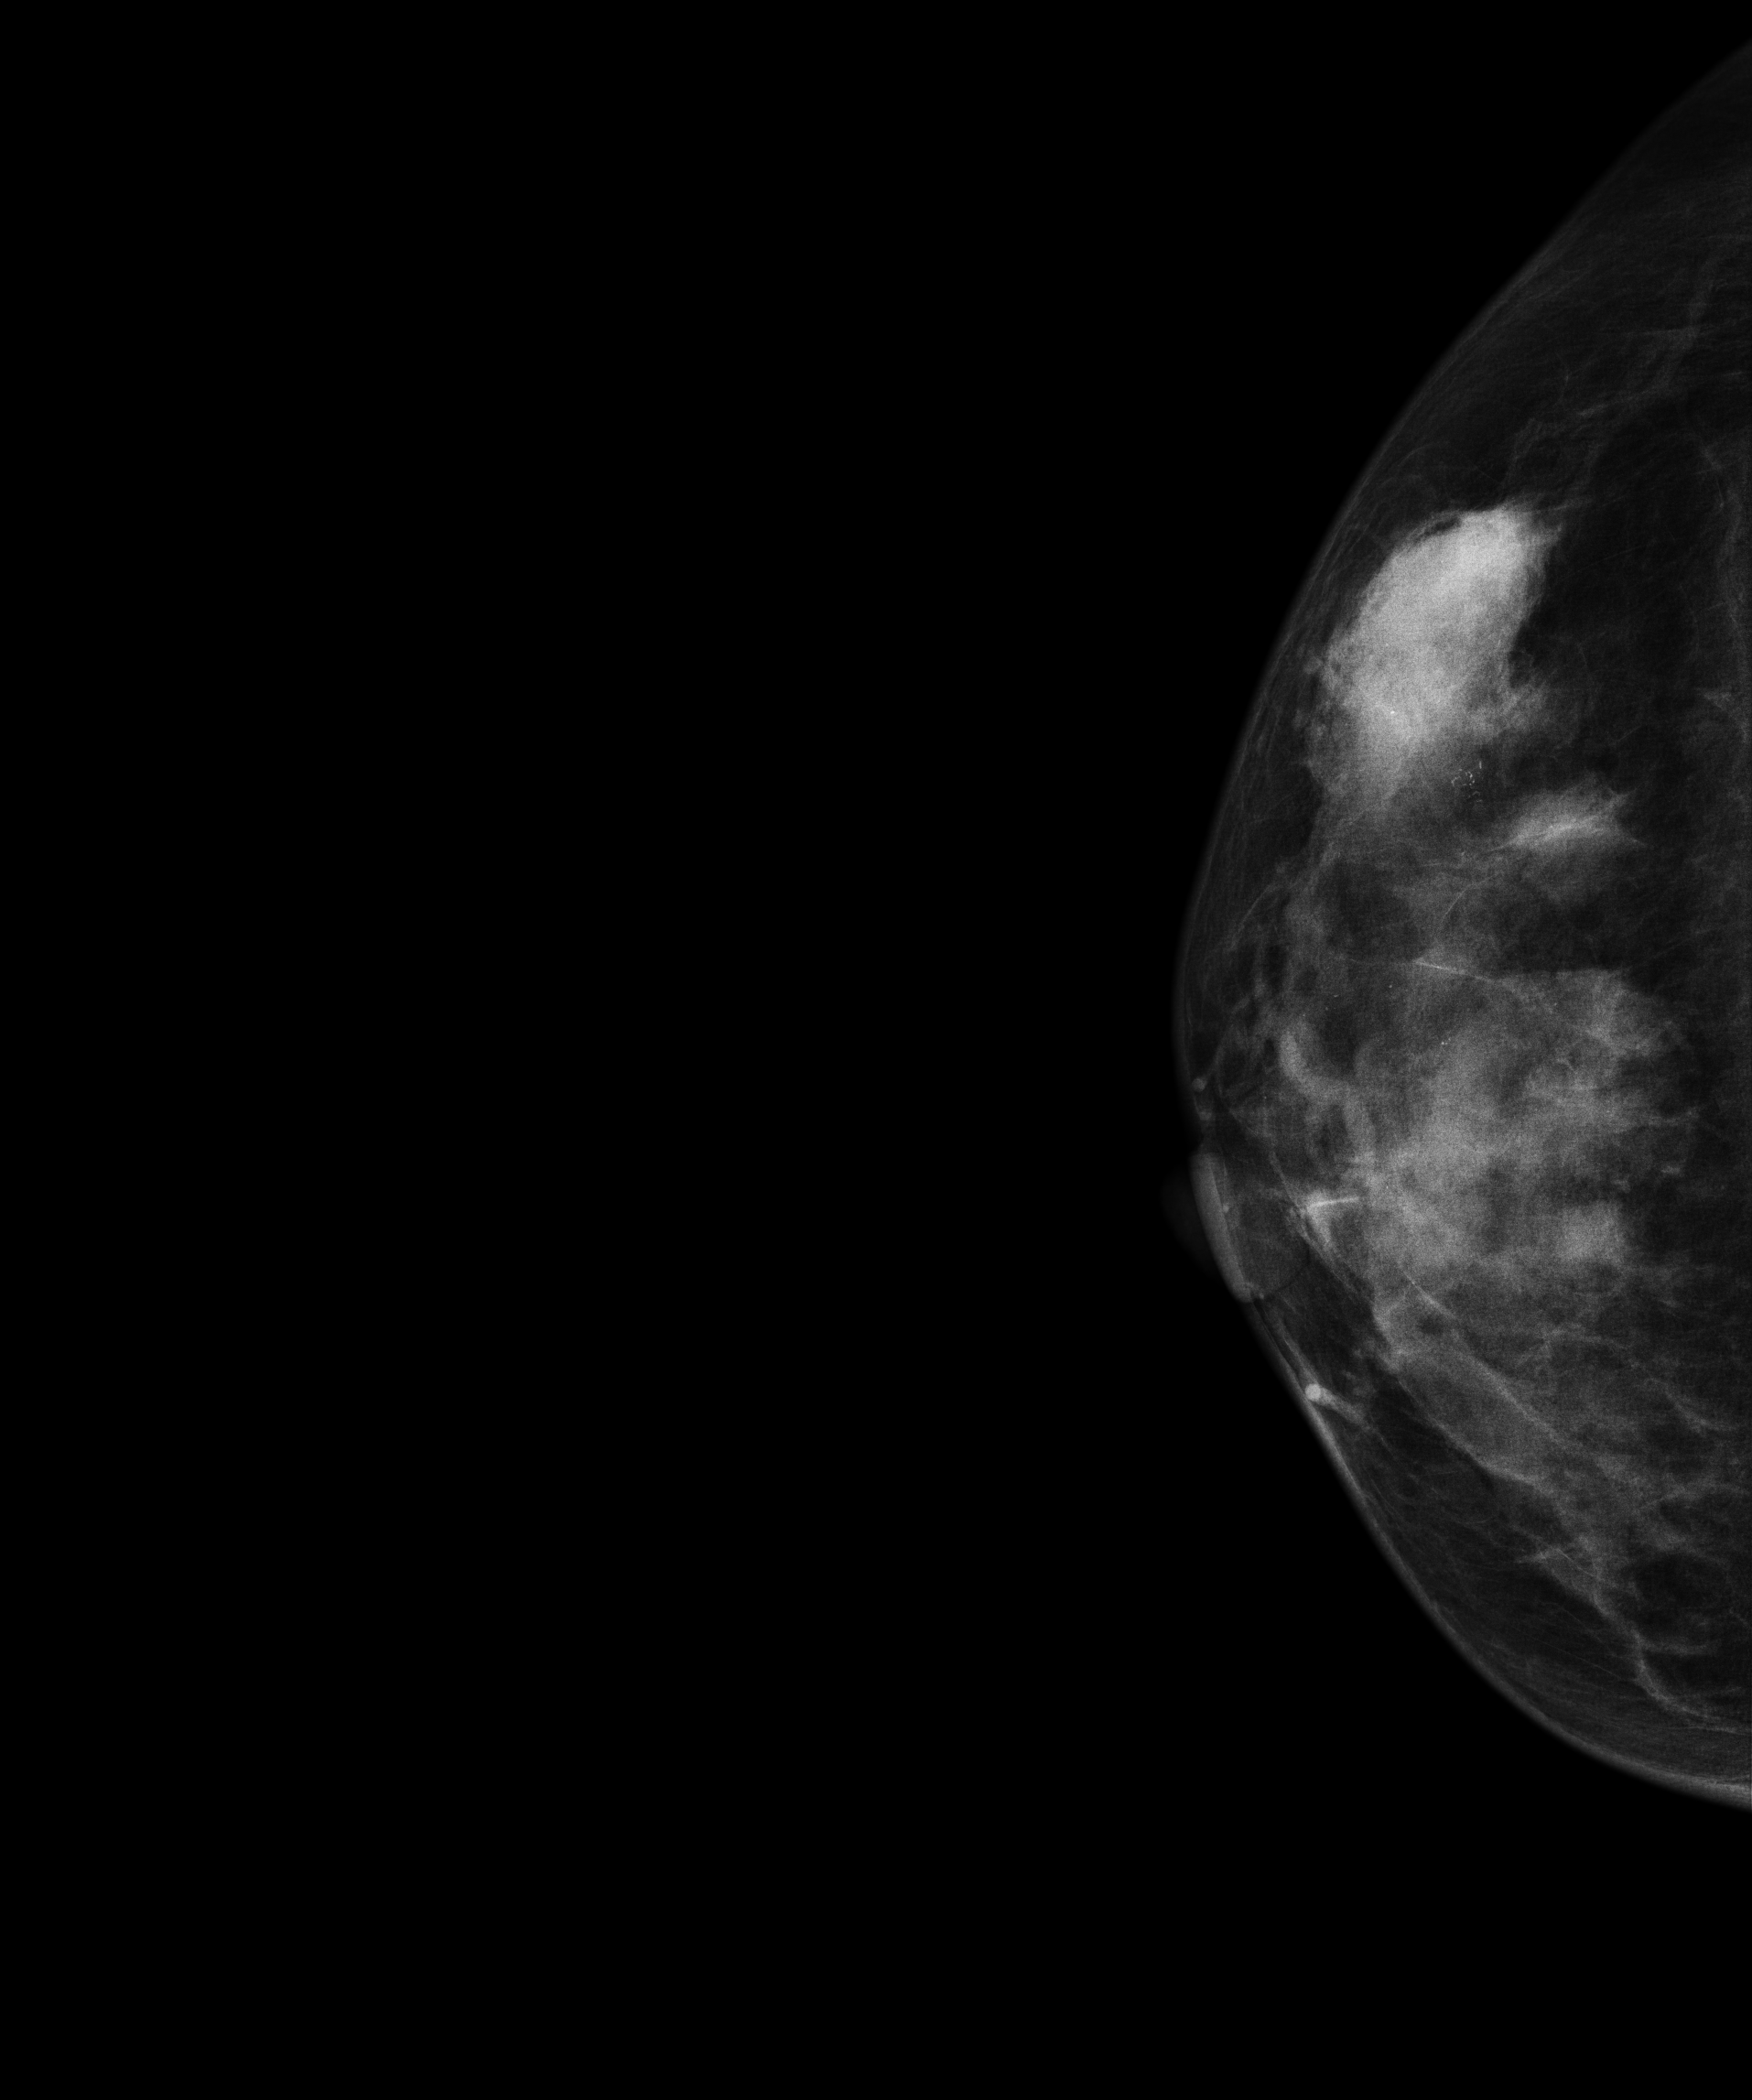
Mammogram, right breast, CC view. Patient age 31.
This breast has a mass and calcifications, histologically confirmed malignant. Molecular subtype: HER2-enriched.